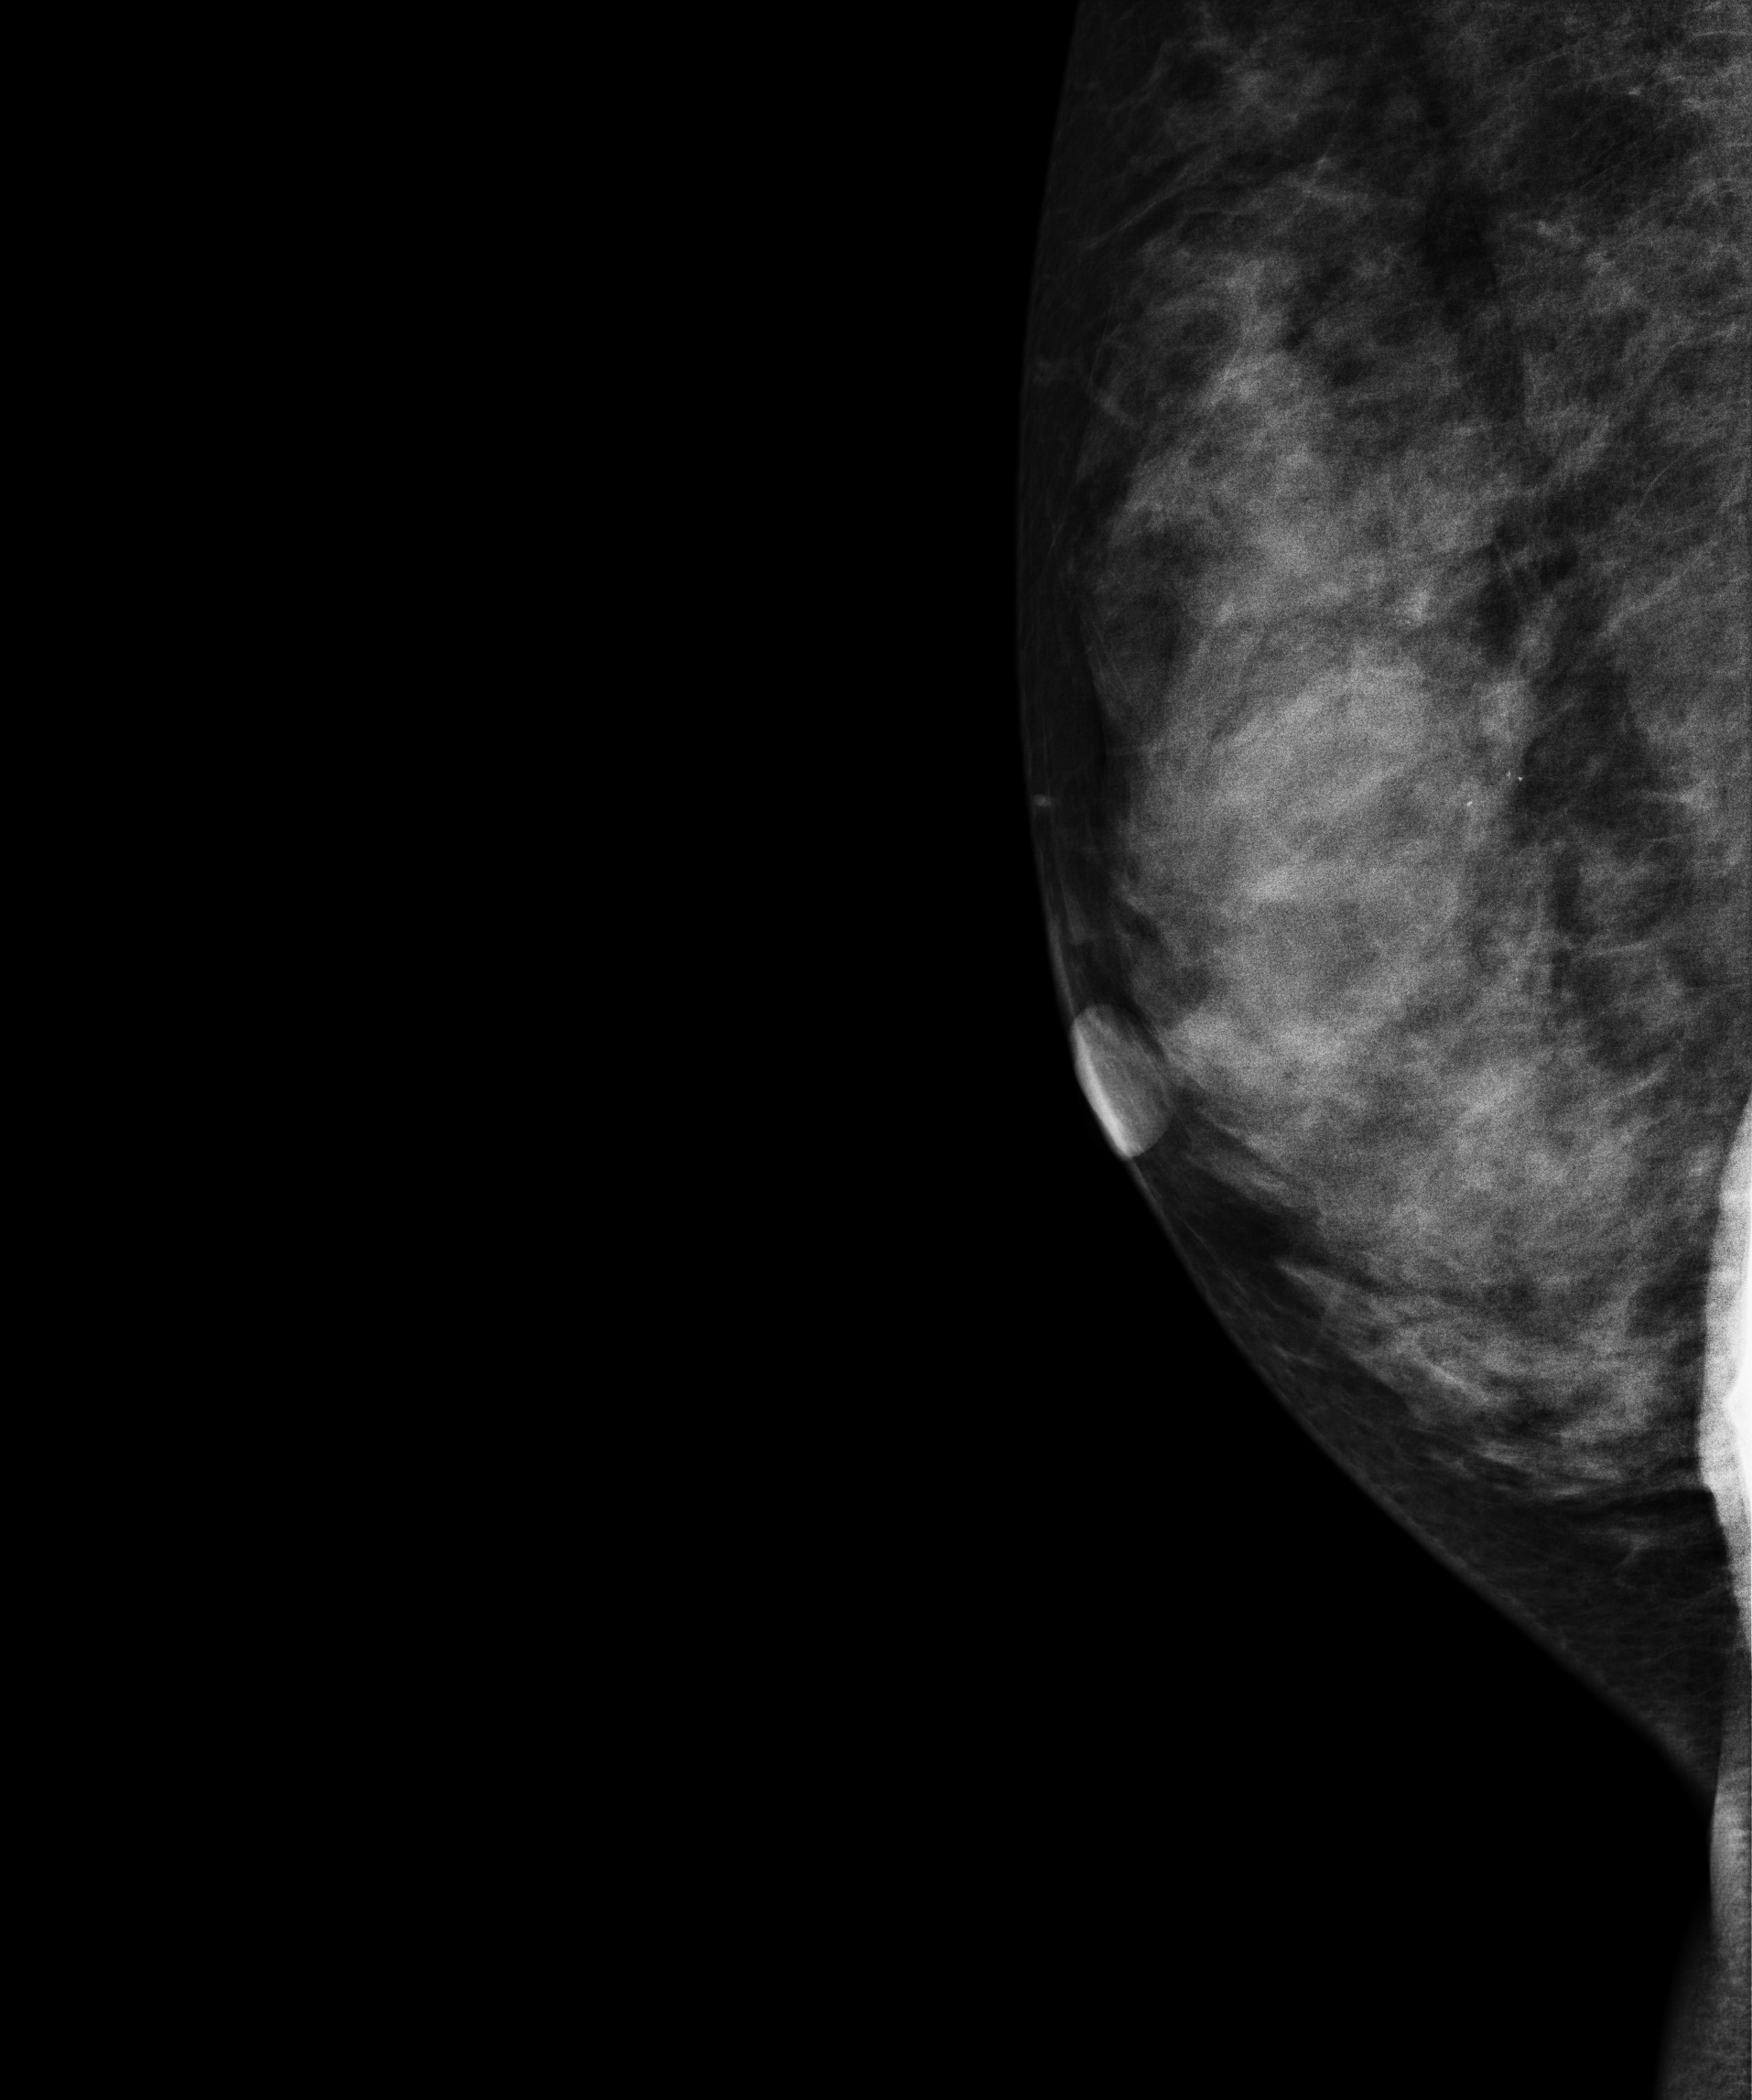
Mammogram — right MLO. 31 y/o patient.
This breast has calcifications, histologically confirmed malignant.